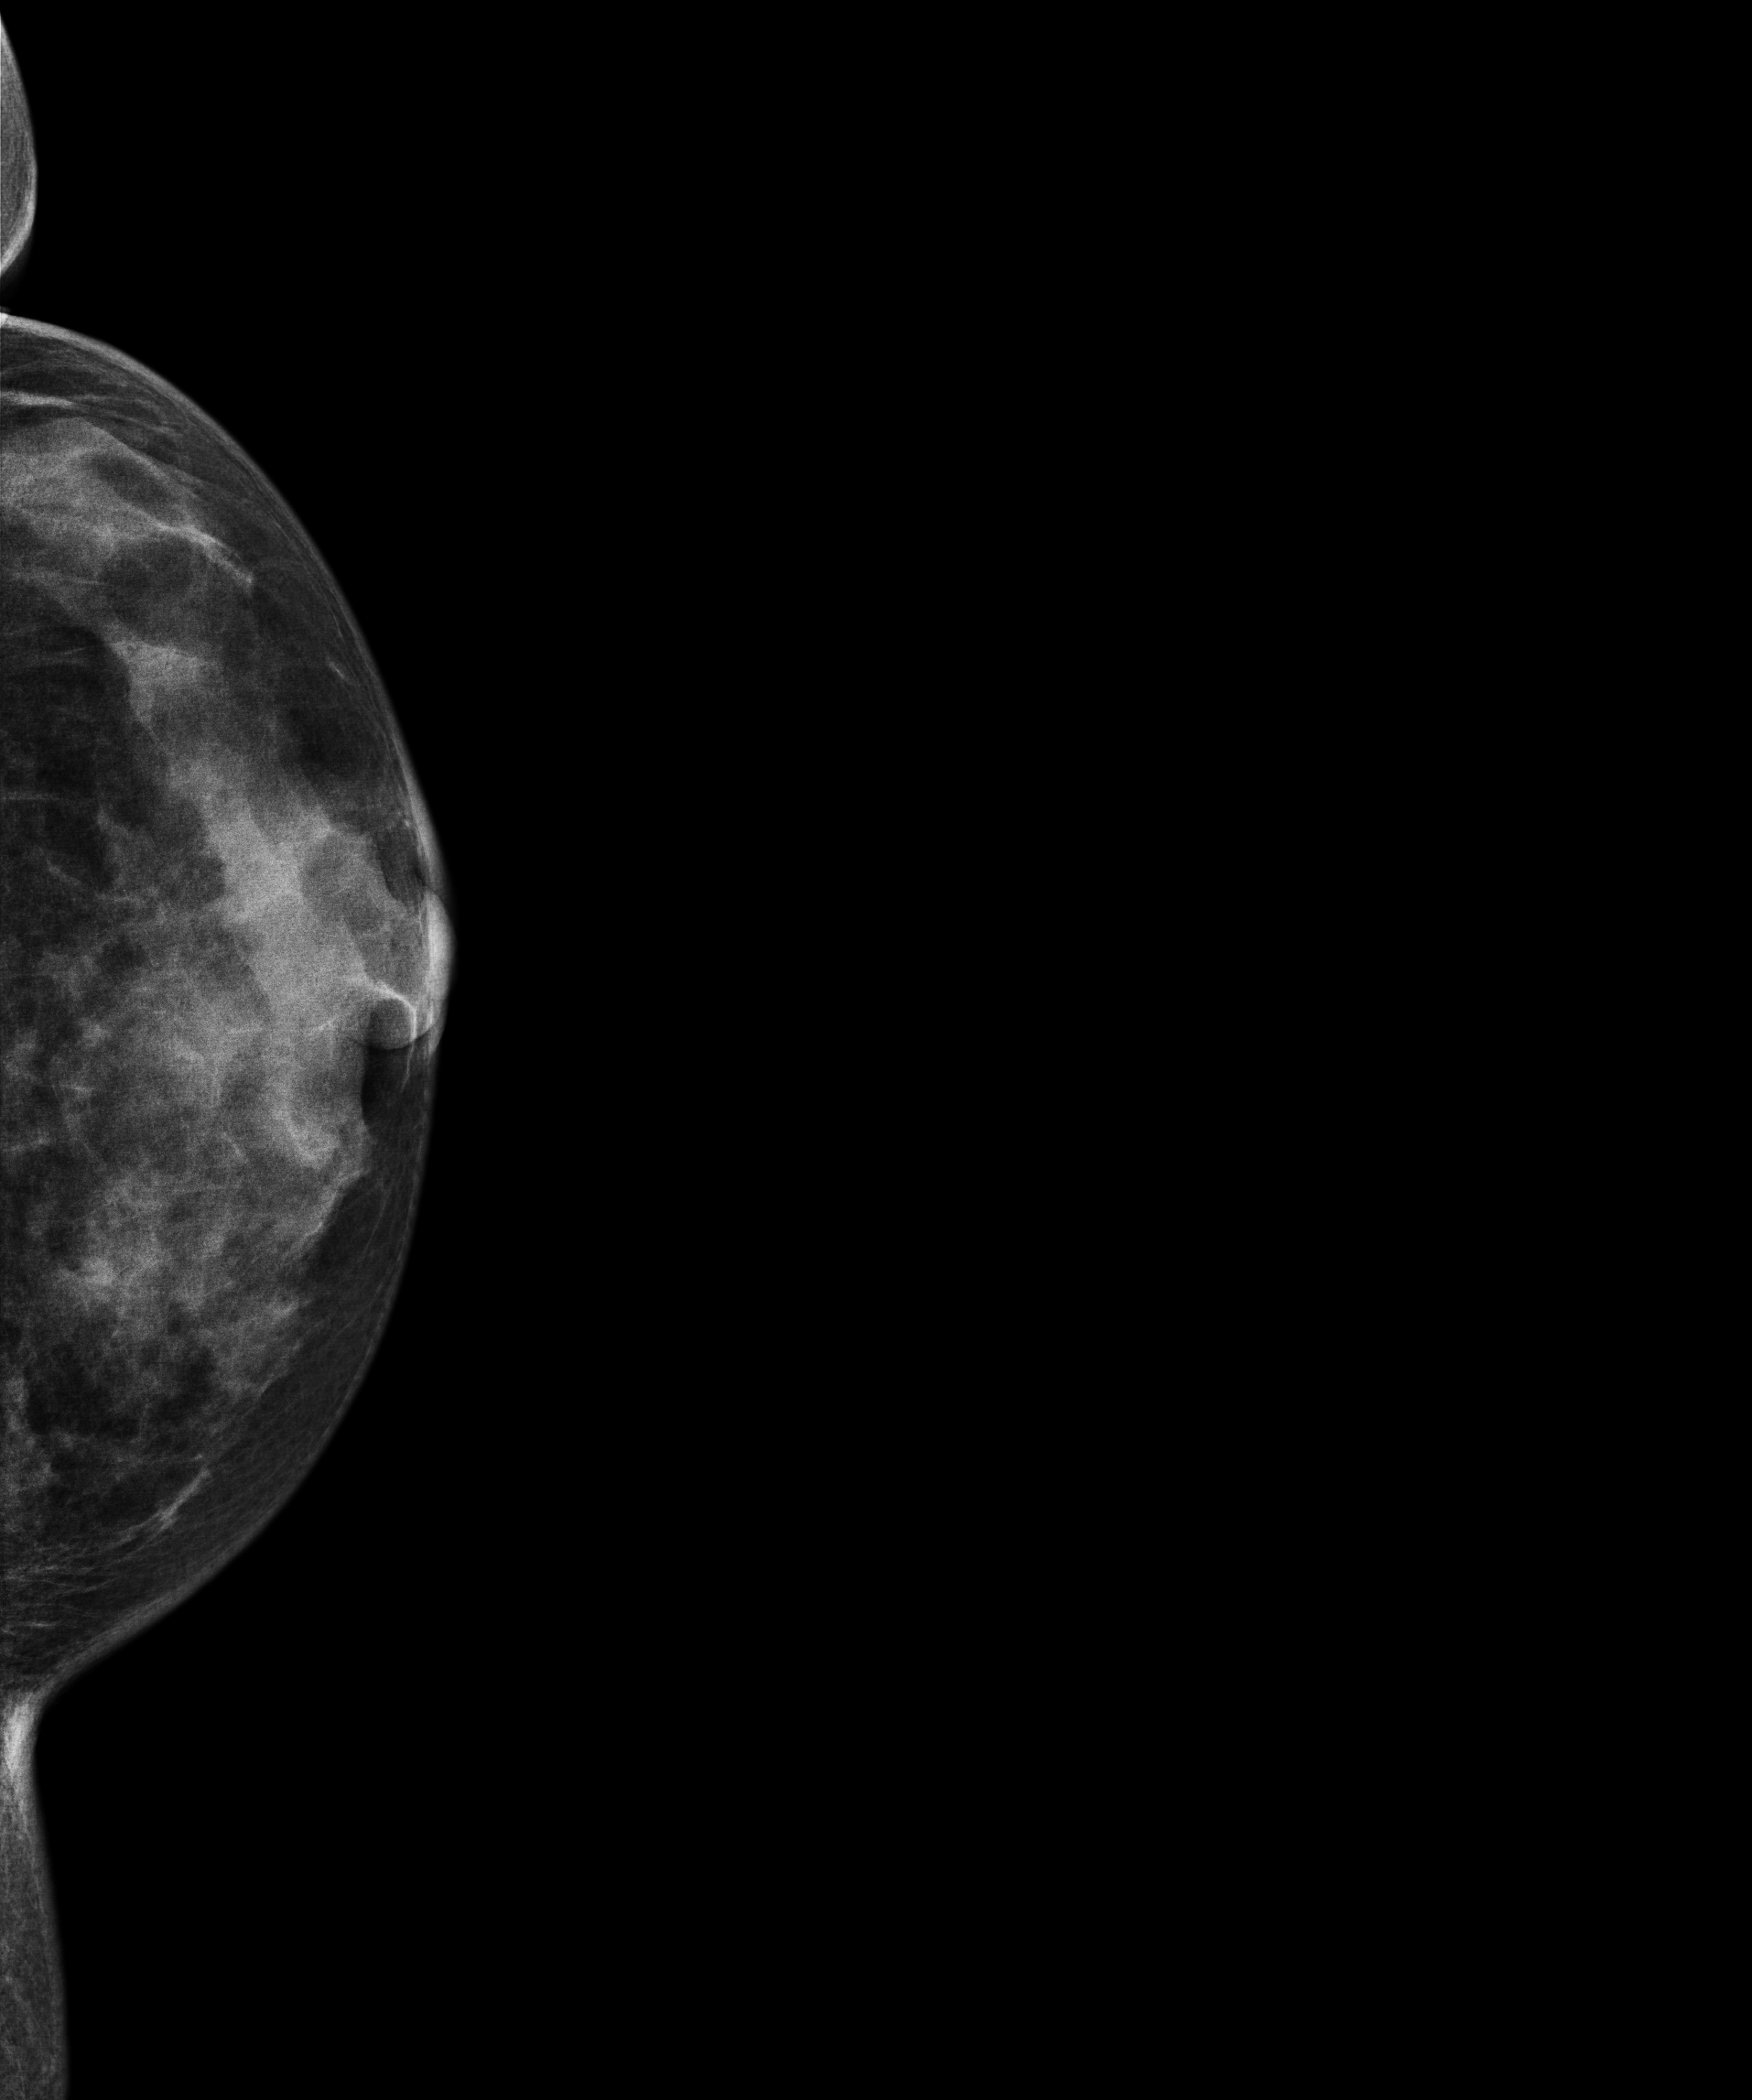
Mammogram, left breast, cranio-caudal view. Patient age 35.
Contralateral breast — no documented abnormality on this side.